Mammogram — right medio-lateral oblique. 47 y/o patient.
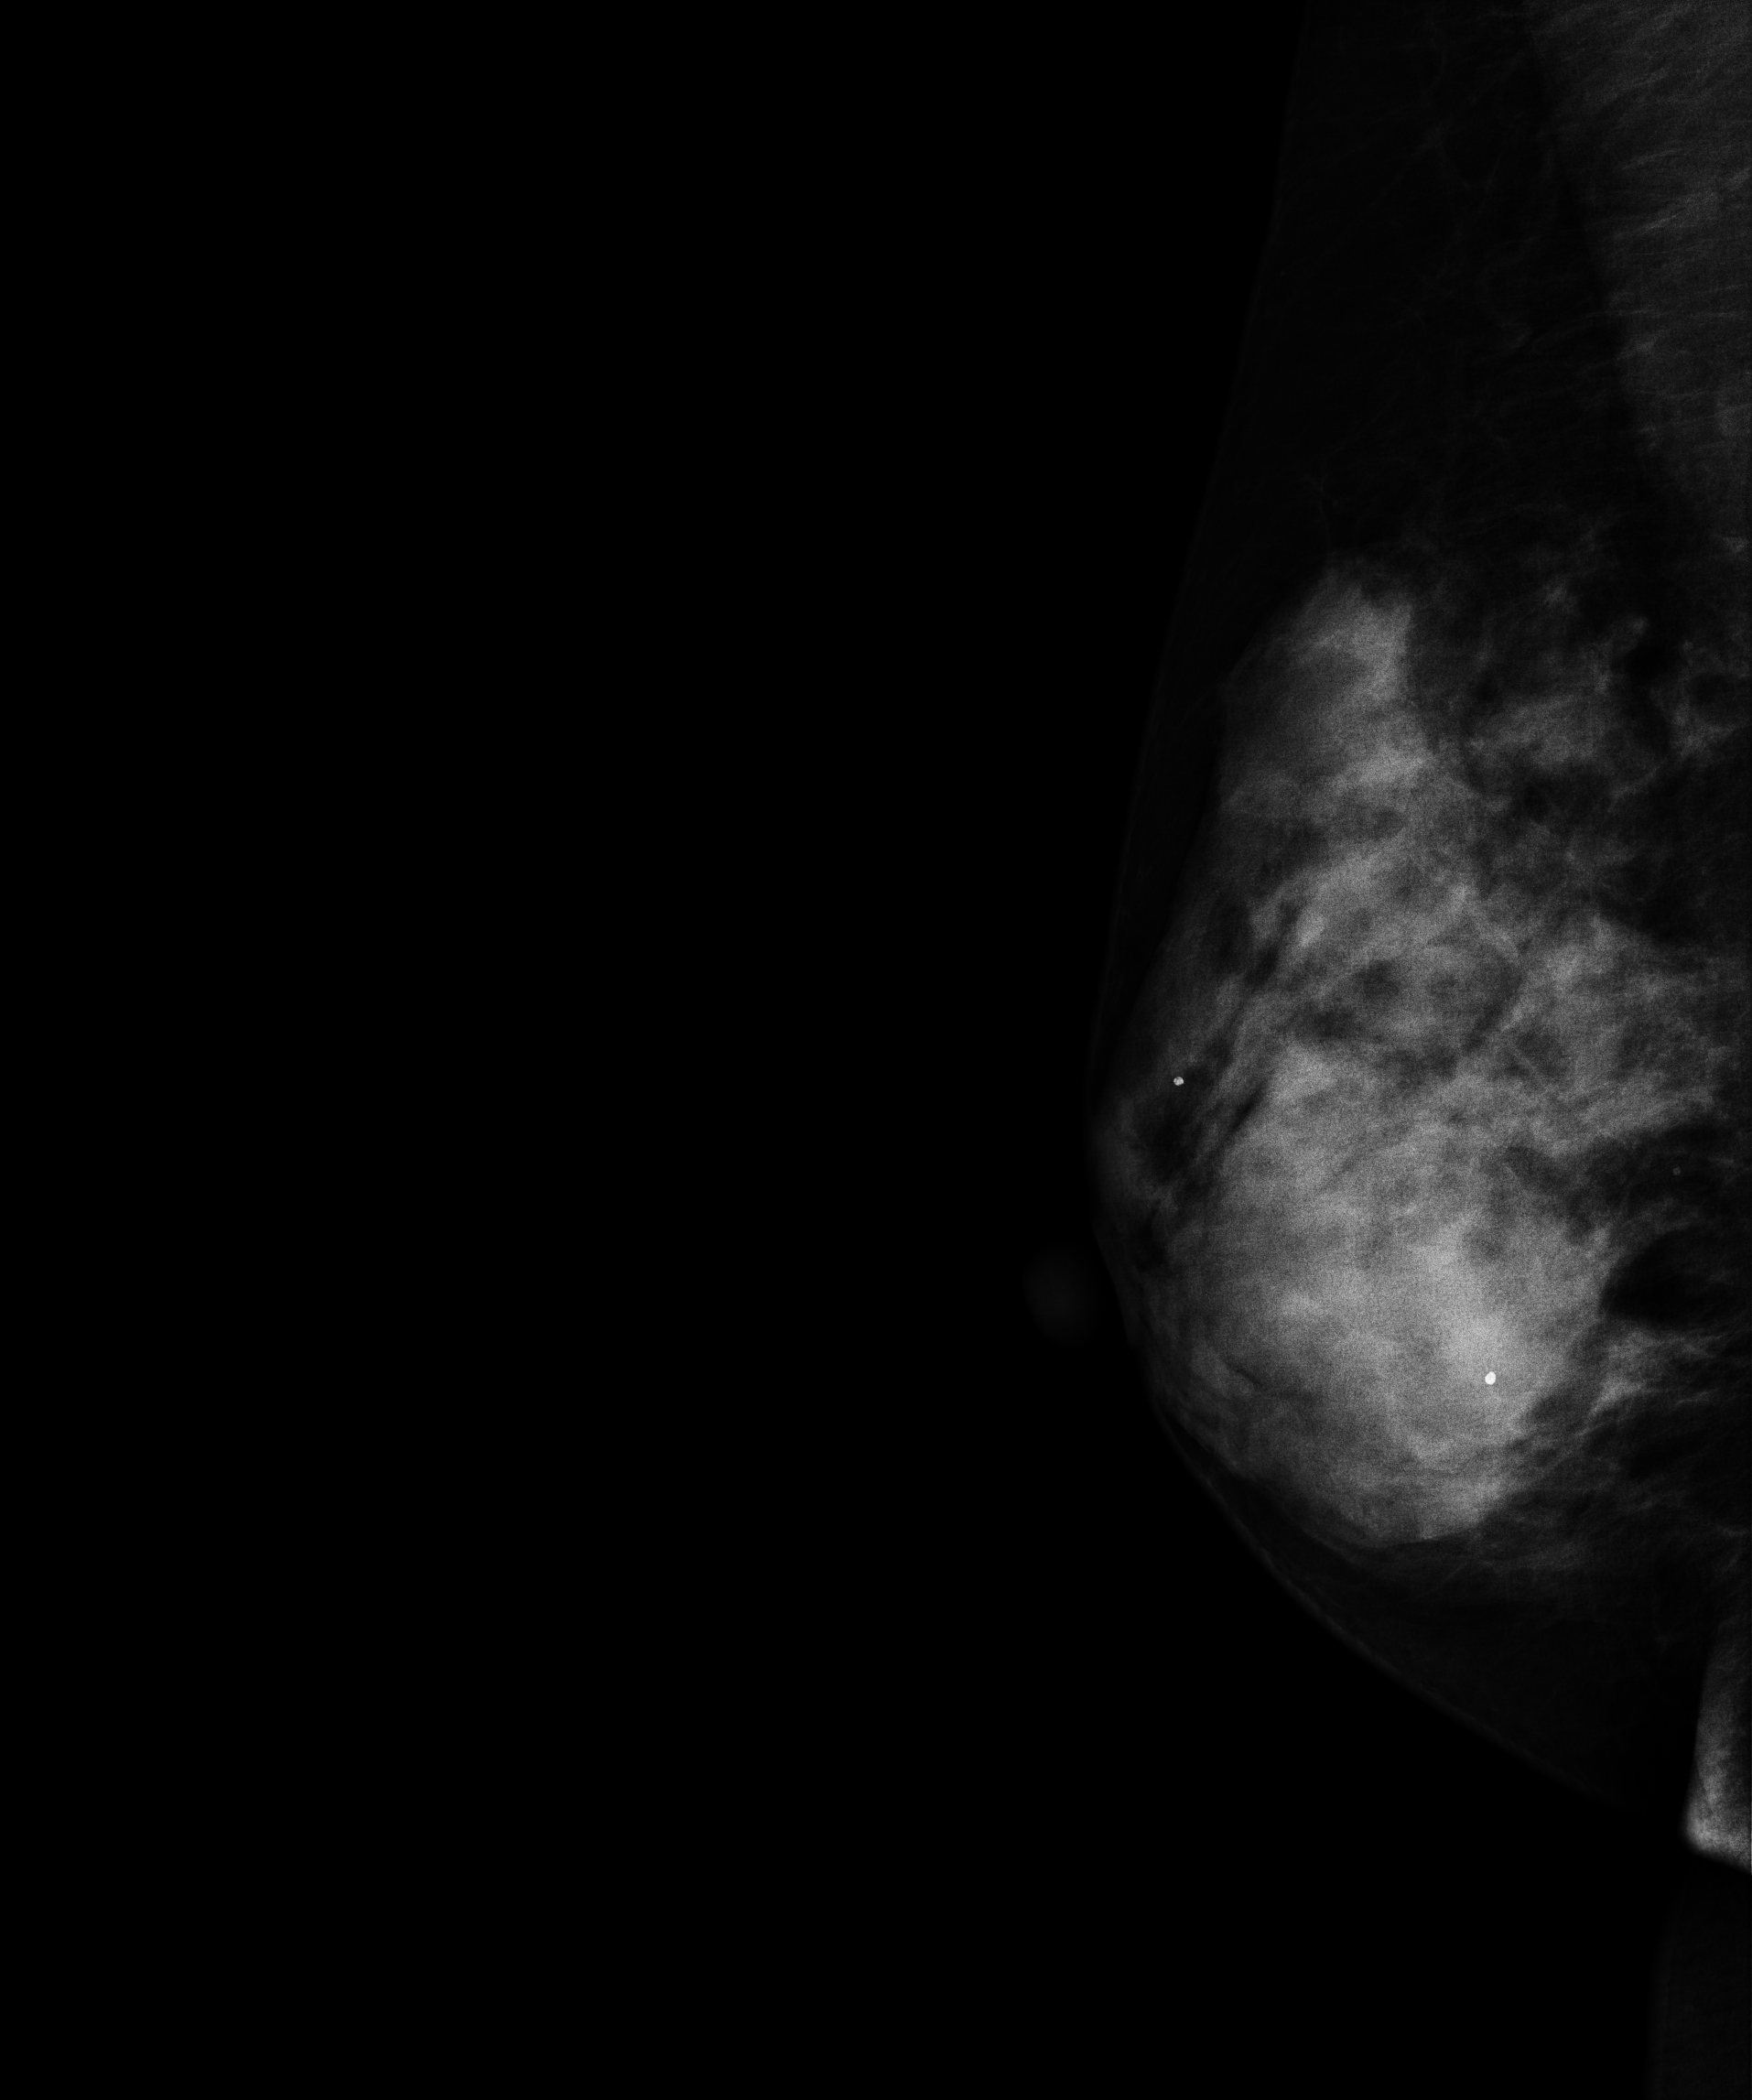
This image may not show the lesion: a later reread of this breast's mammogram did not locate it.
This breast has a mass, biopsy-confirmed benign.